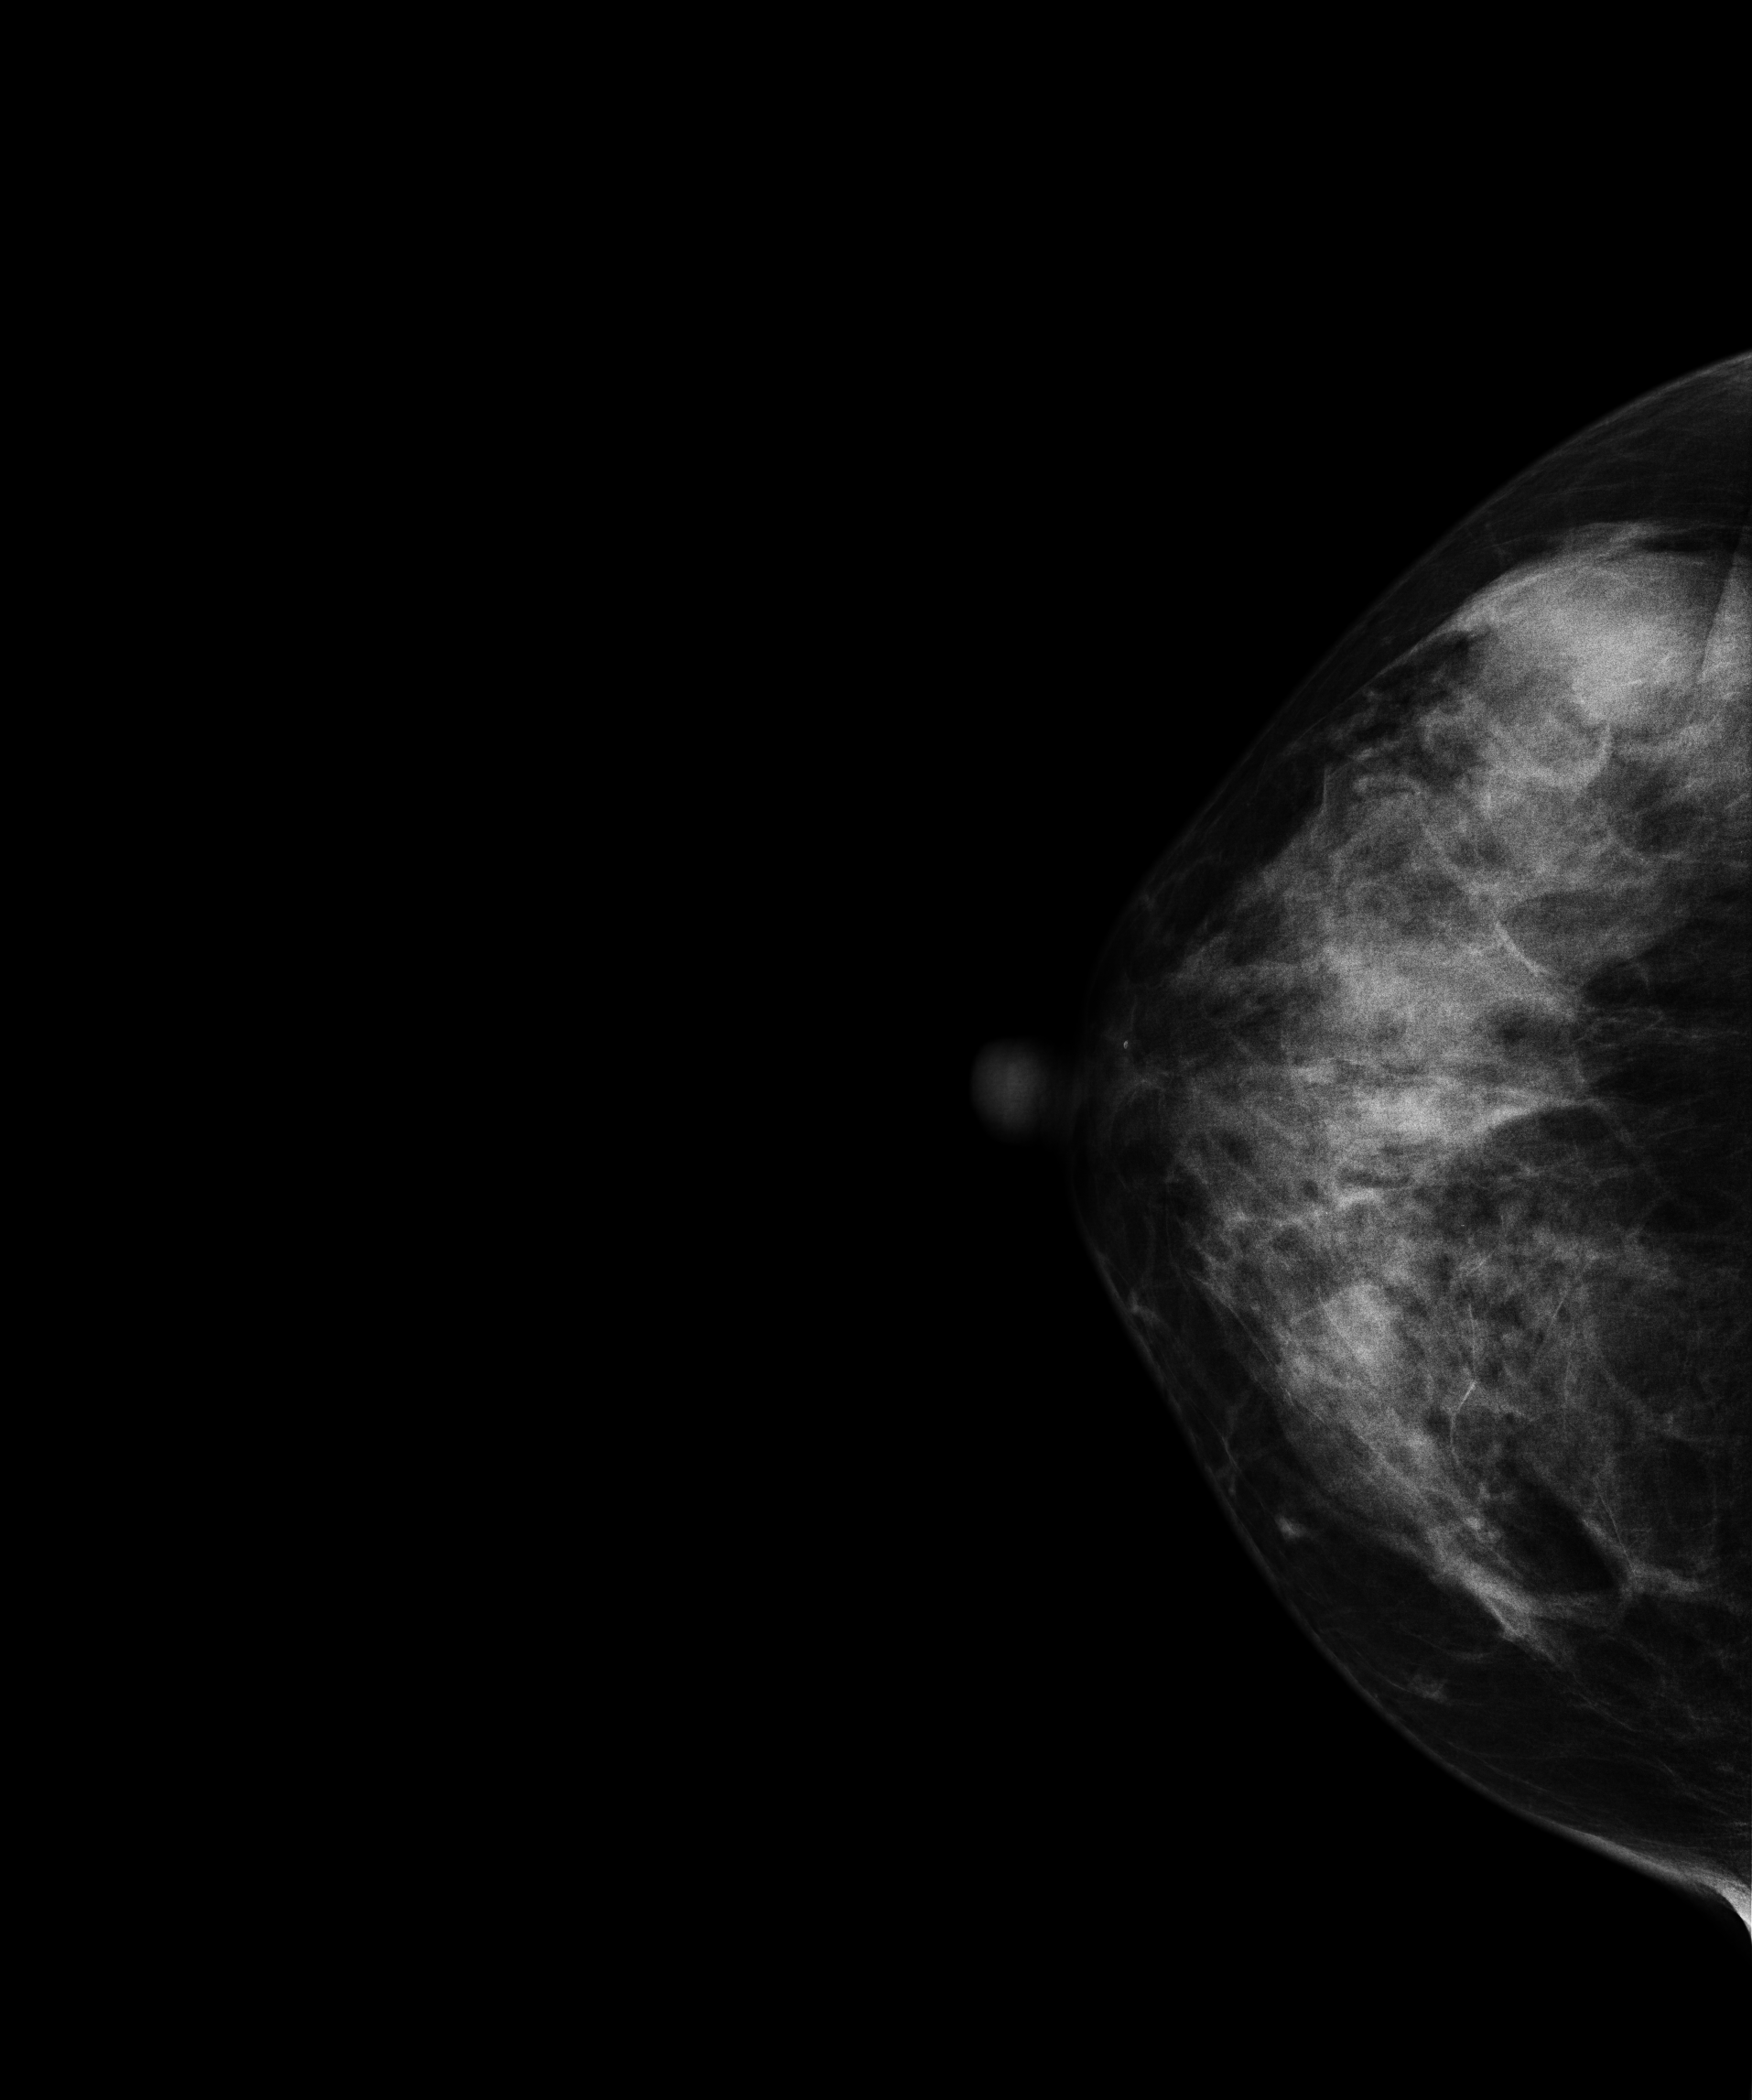
Mammogram — right CC. 47 y/o patient.
Contralateral breast — no documented abnormality on this side.